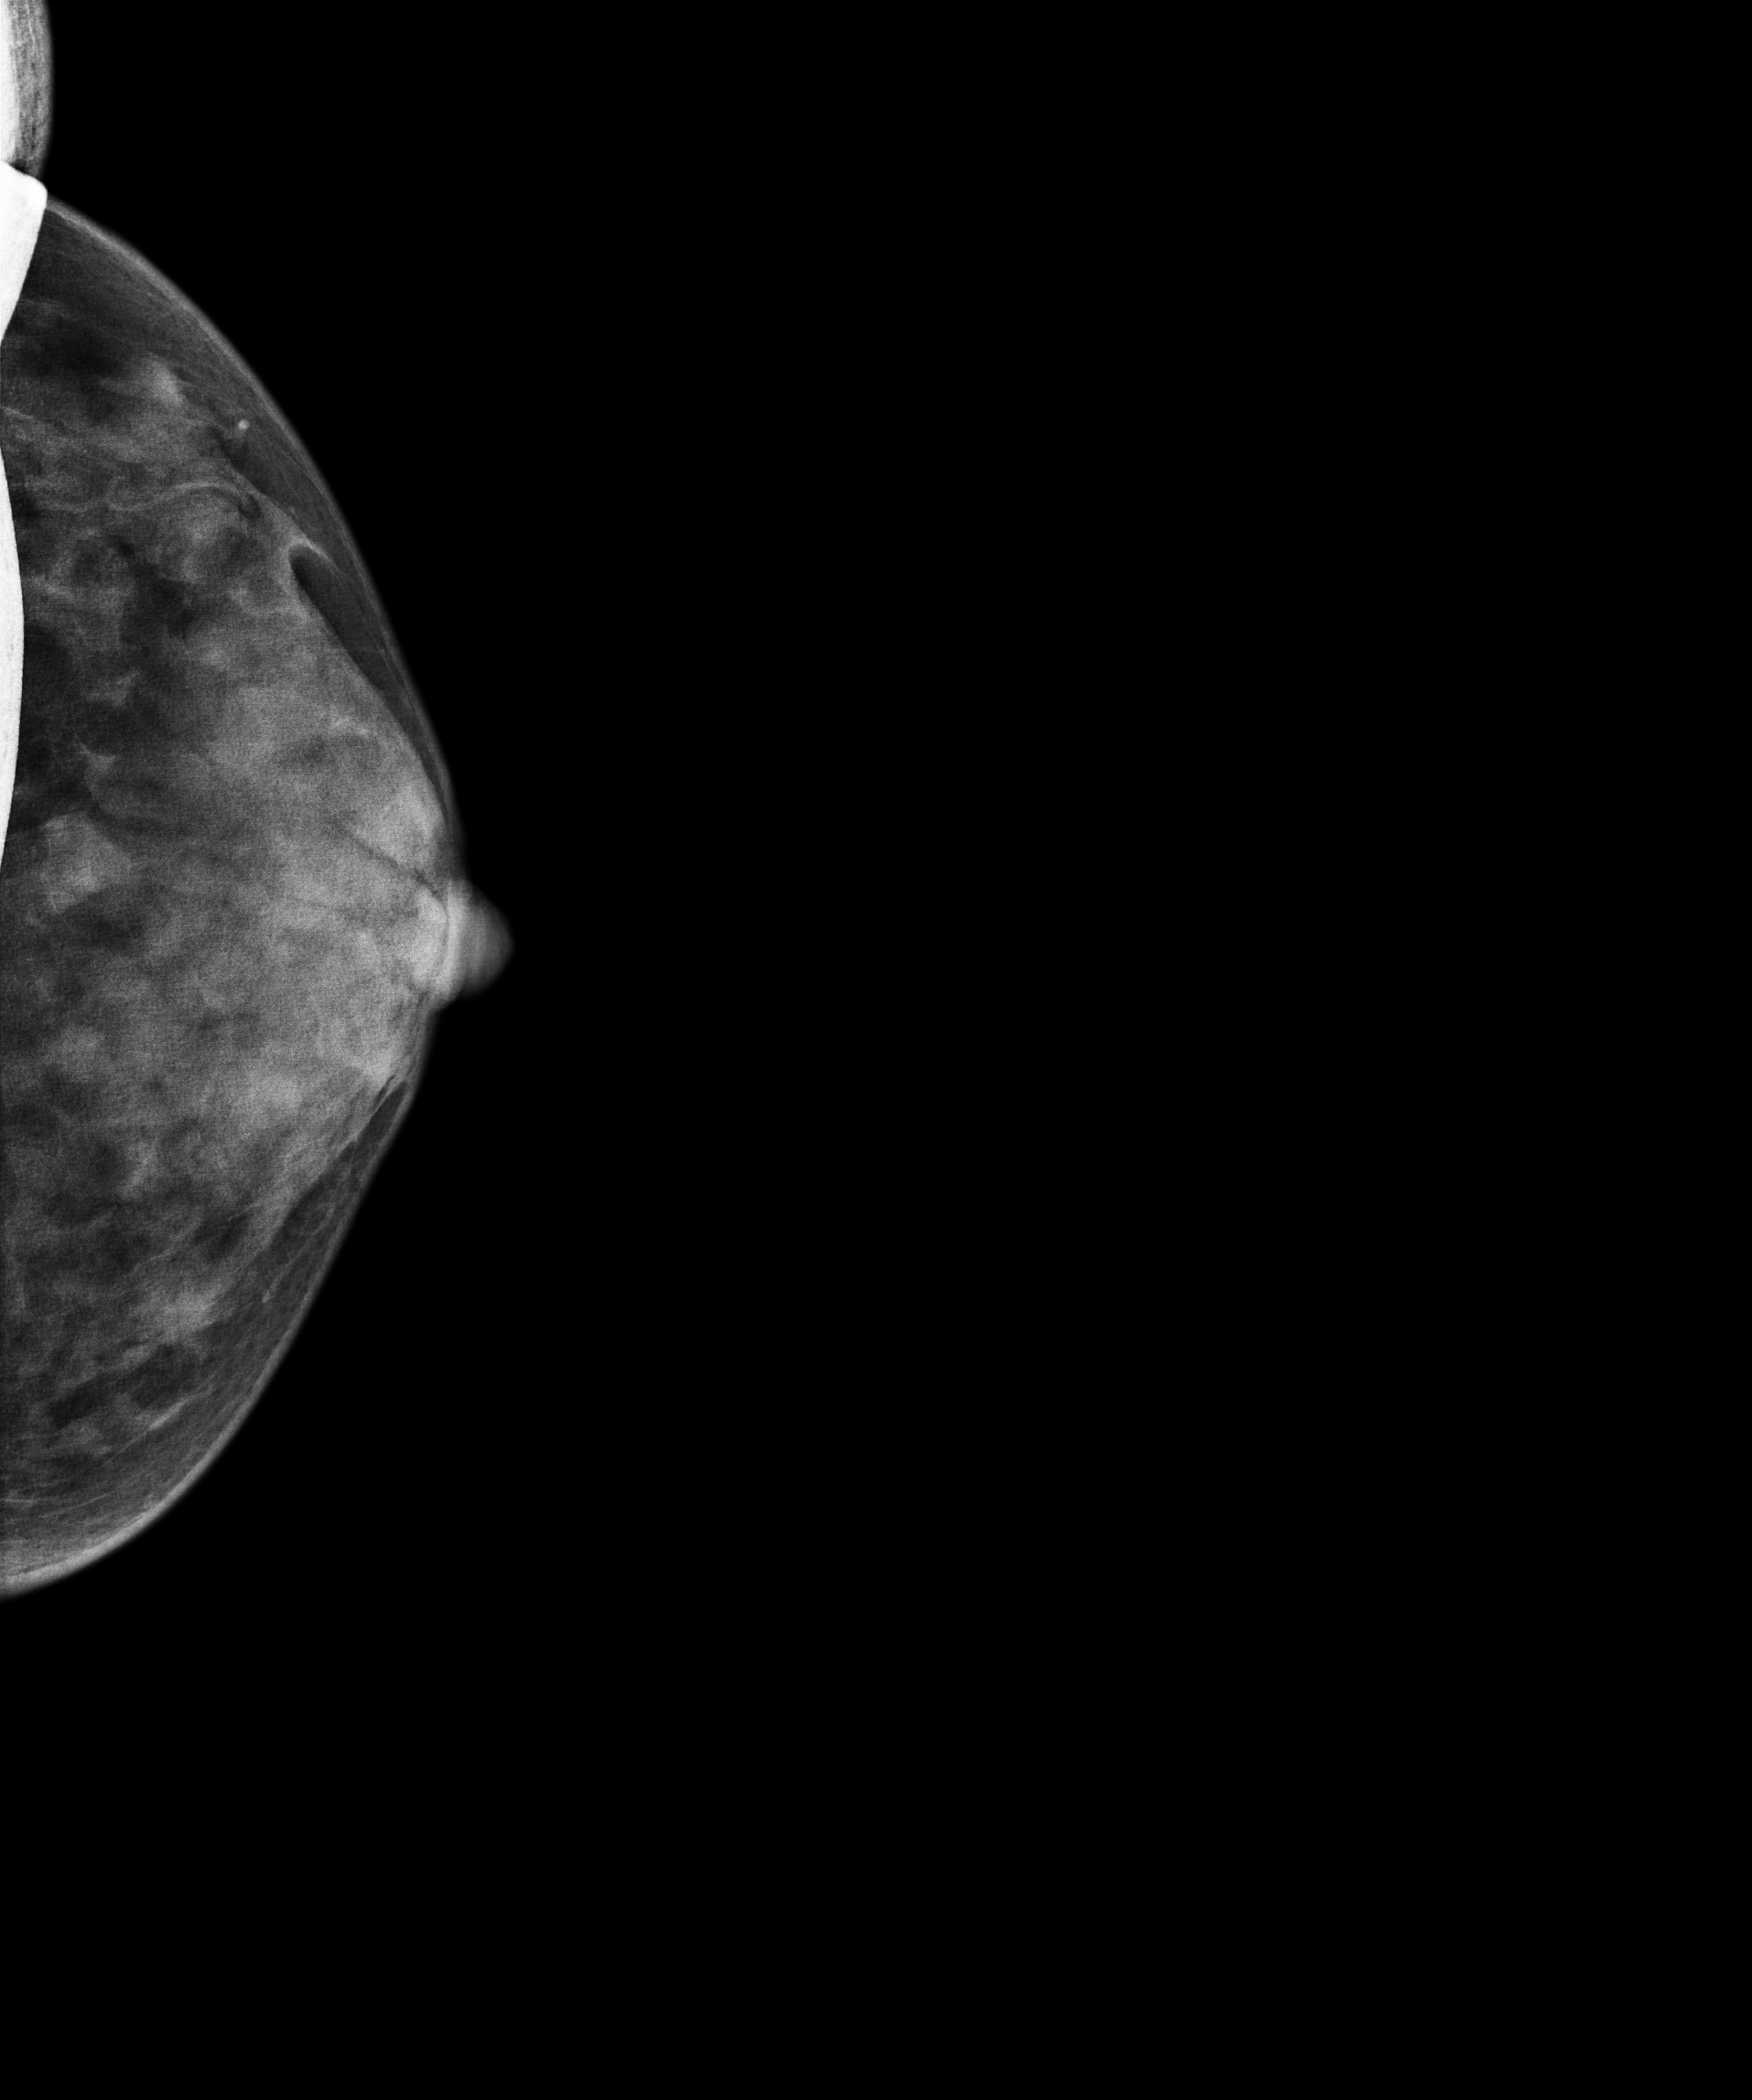
Left-breast mammogram, CC. 48 y/o patient.
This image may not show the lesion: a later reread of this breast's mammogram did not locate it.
This breast has a mass, biopsy-confirmed benign.